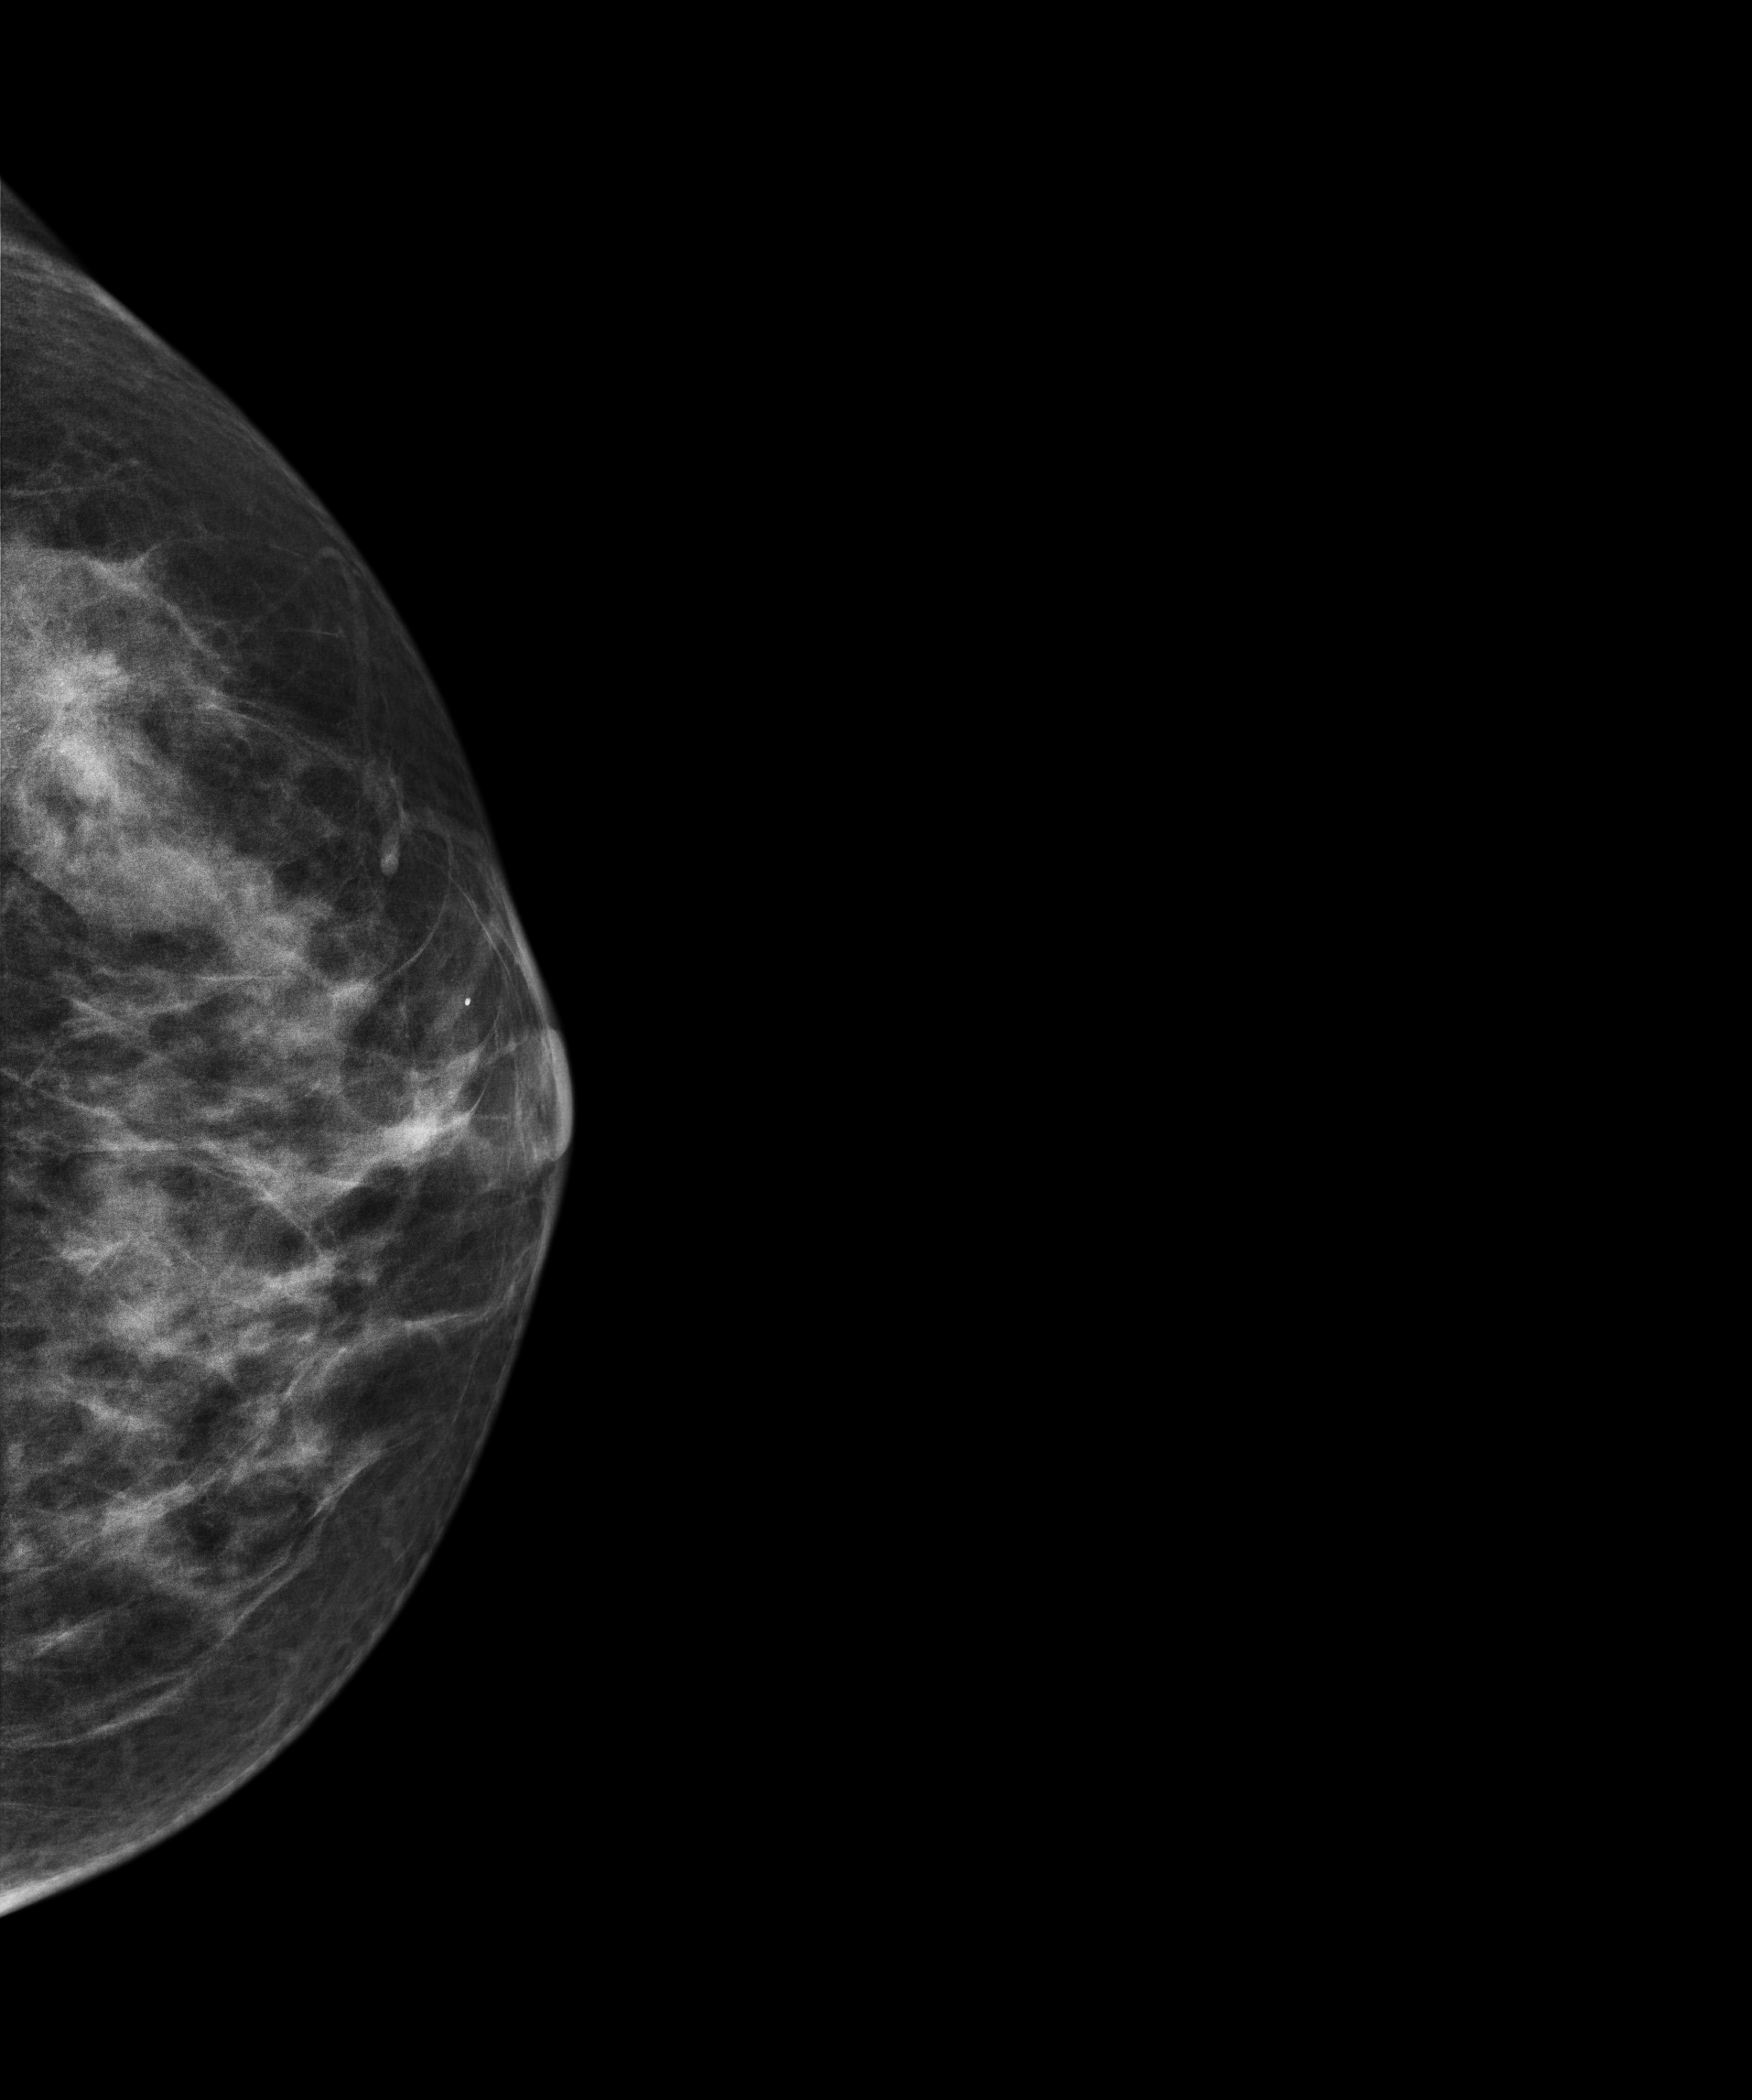
Mammogram — left cranio-caudal. Patient age 51.
This breast has a mass, biopsy-confirmed malignant.